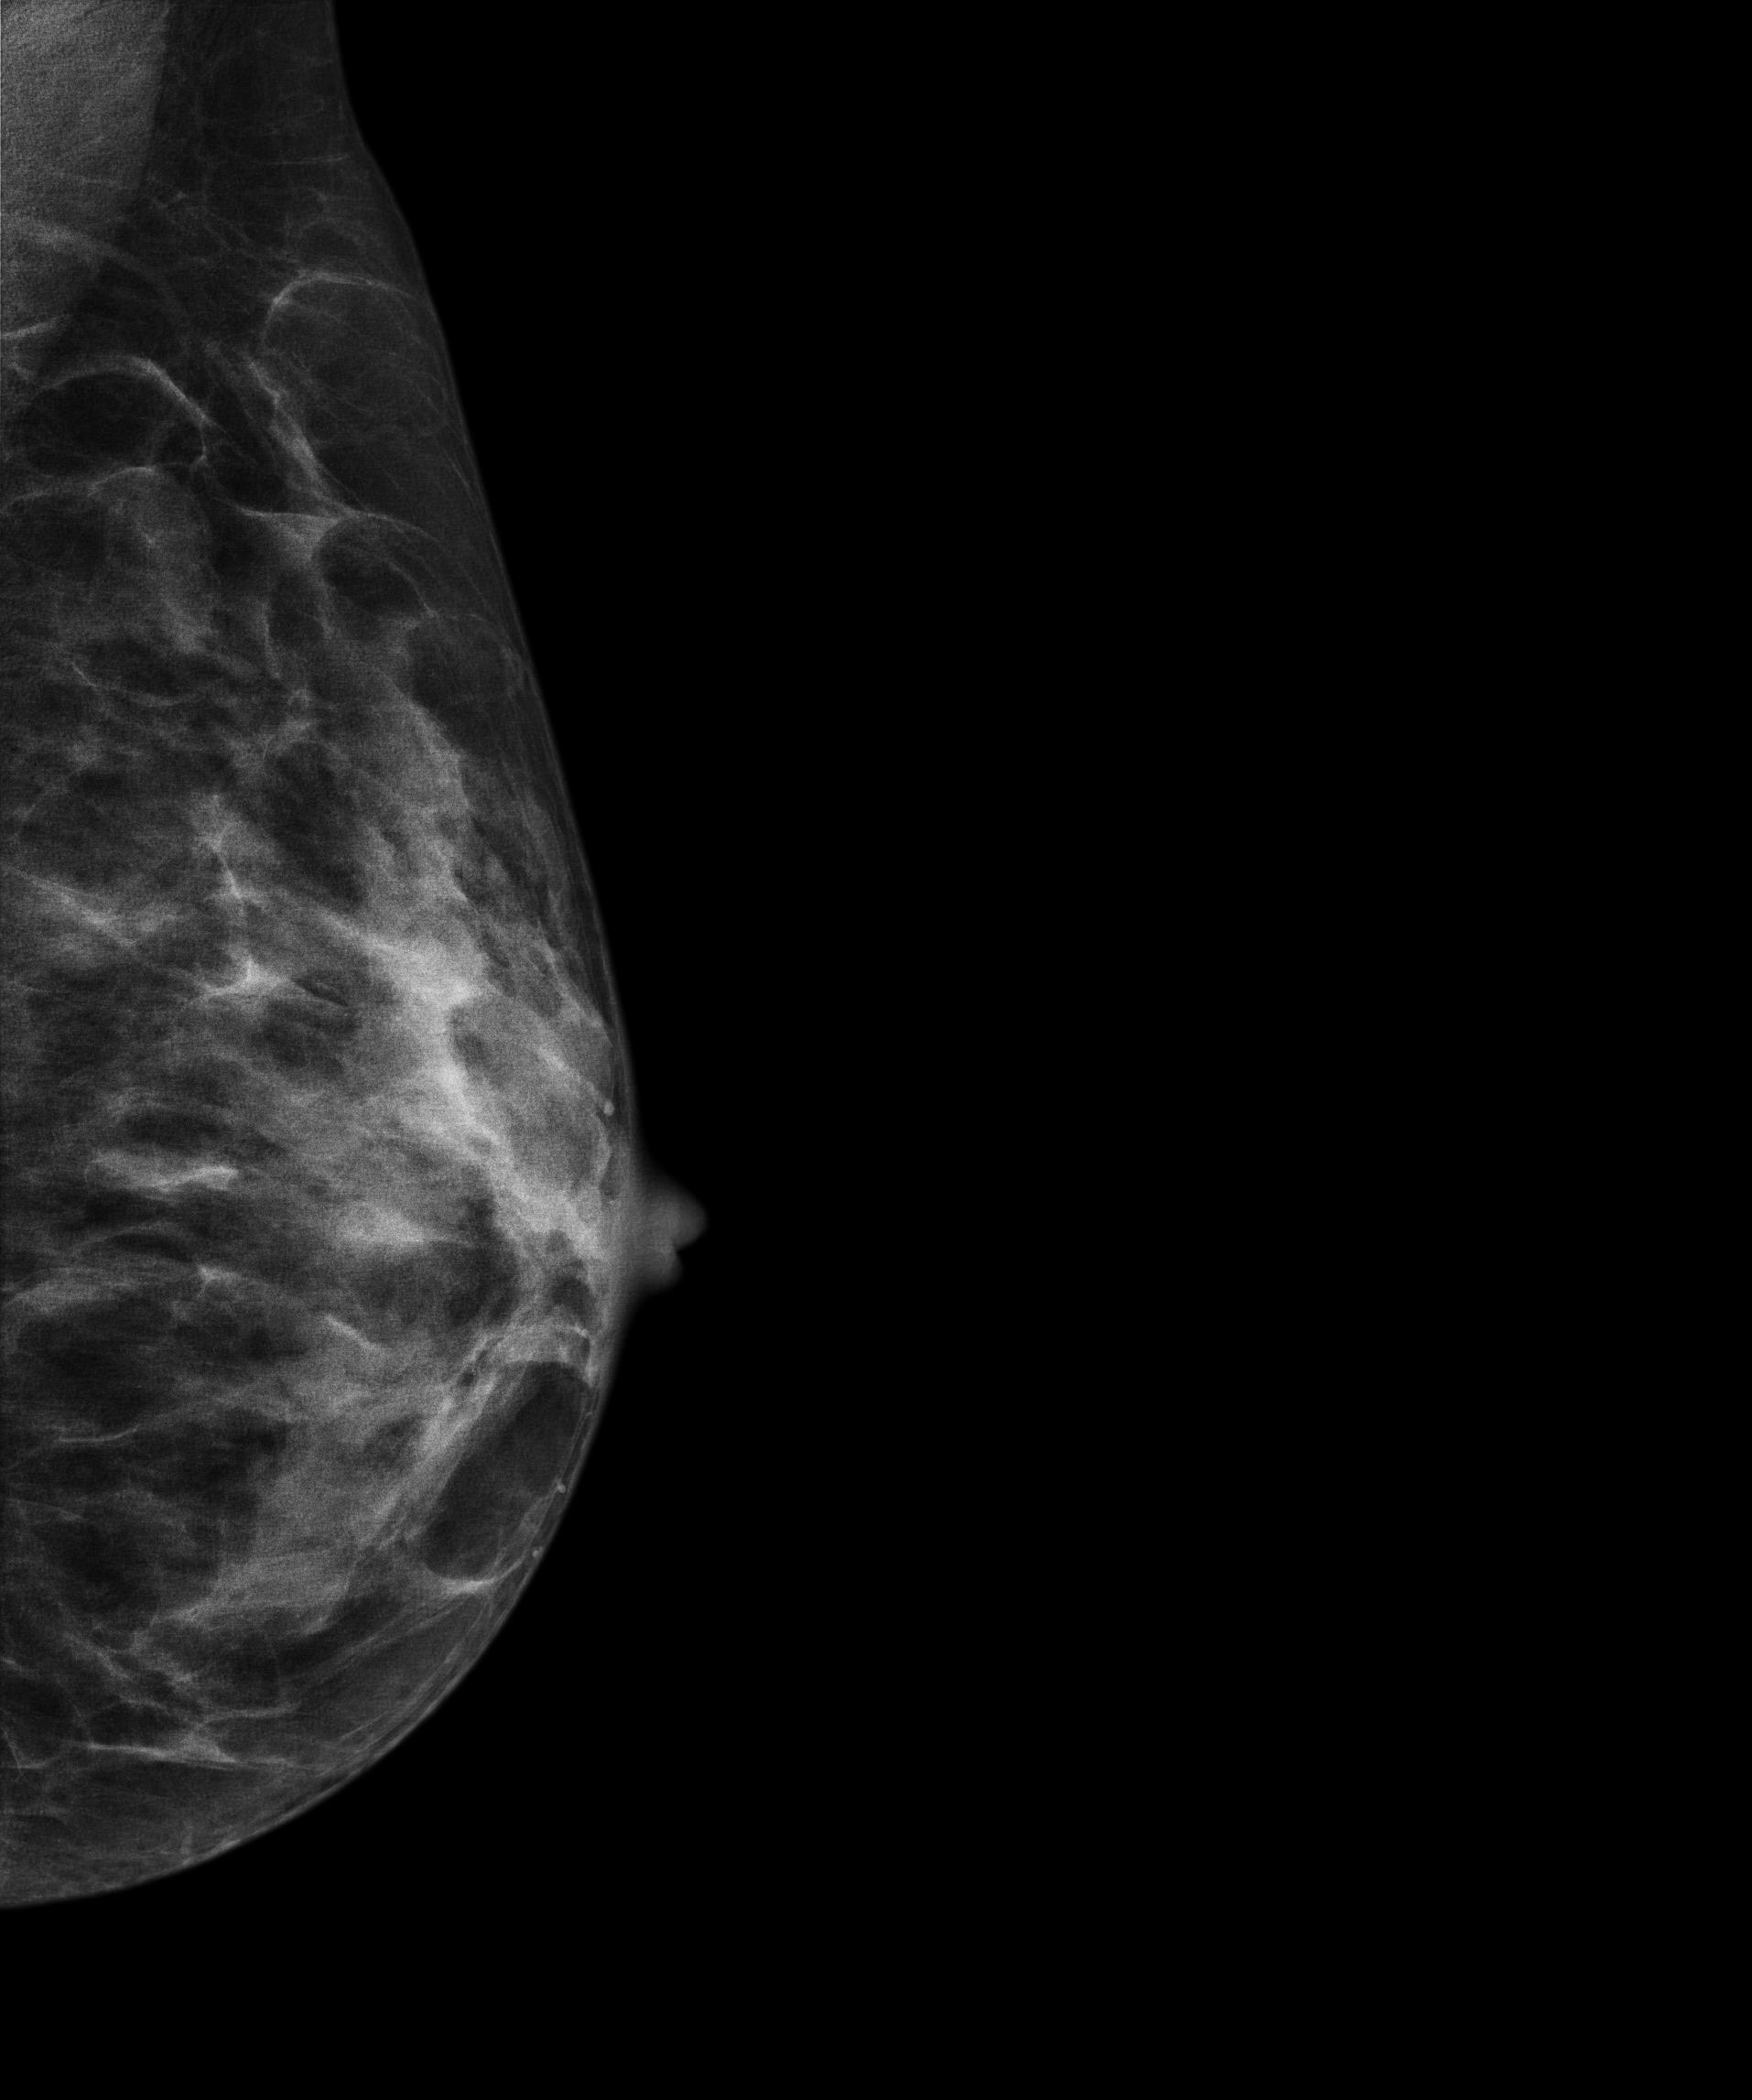
Medio-lateral oblique mammogram of the left breast. Patient age 49.
Contralateral breast — no documented abnormality on this side.